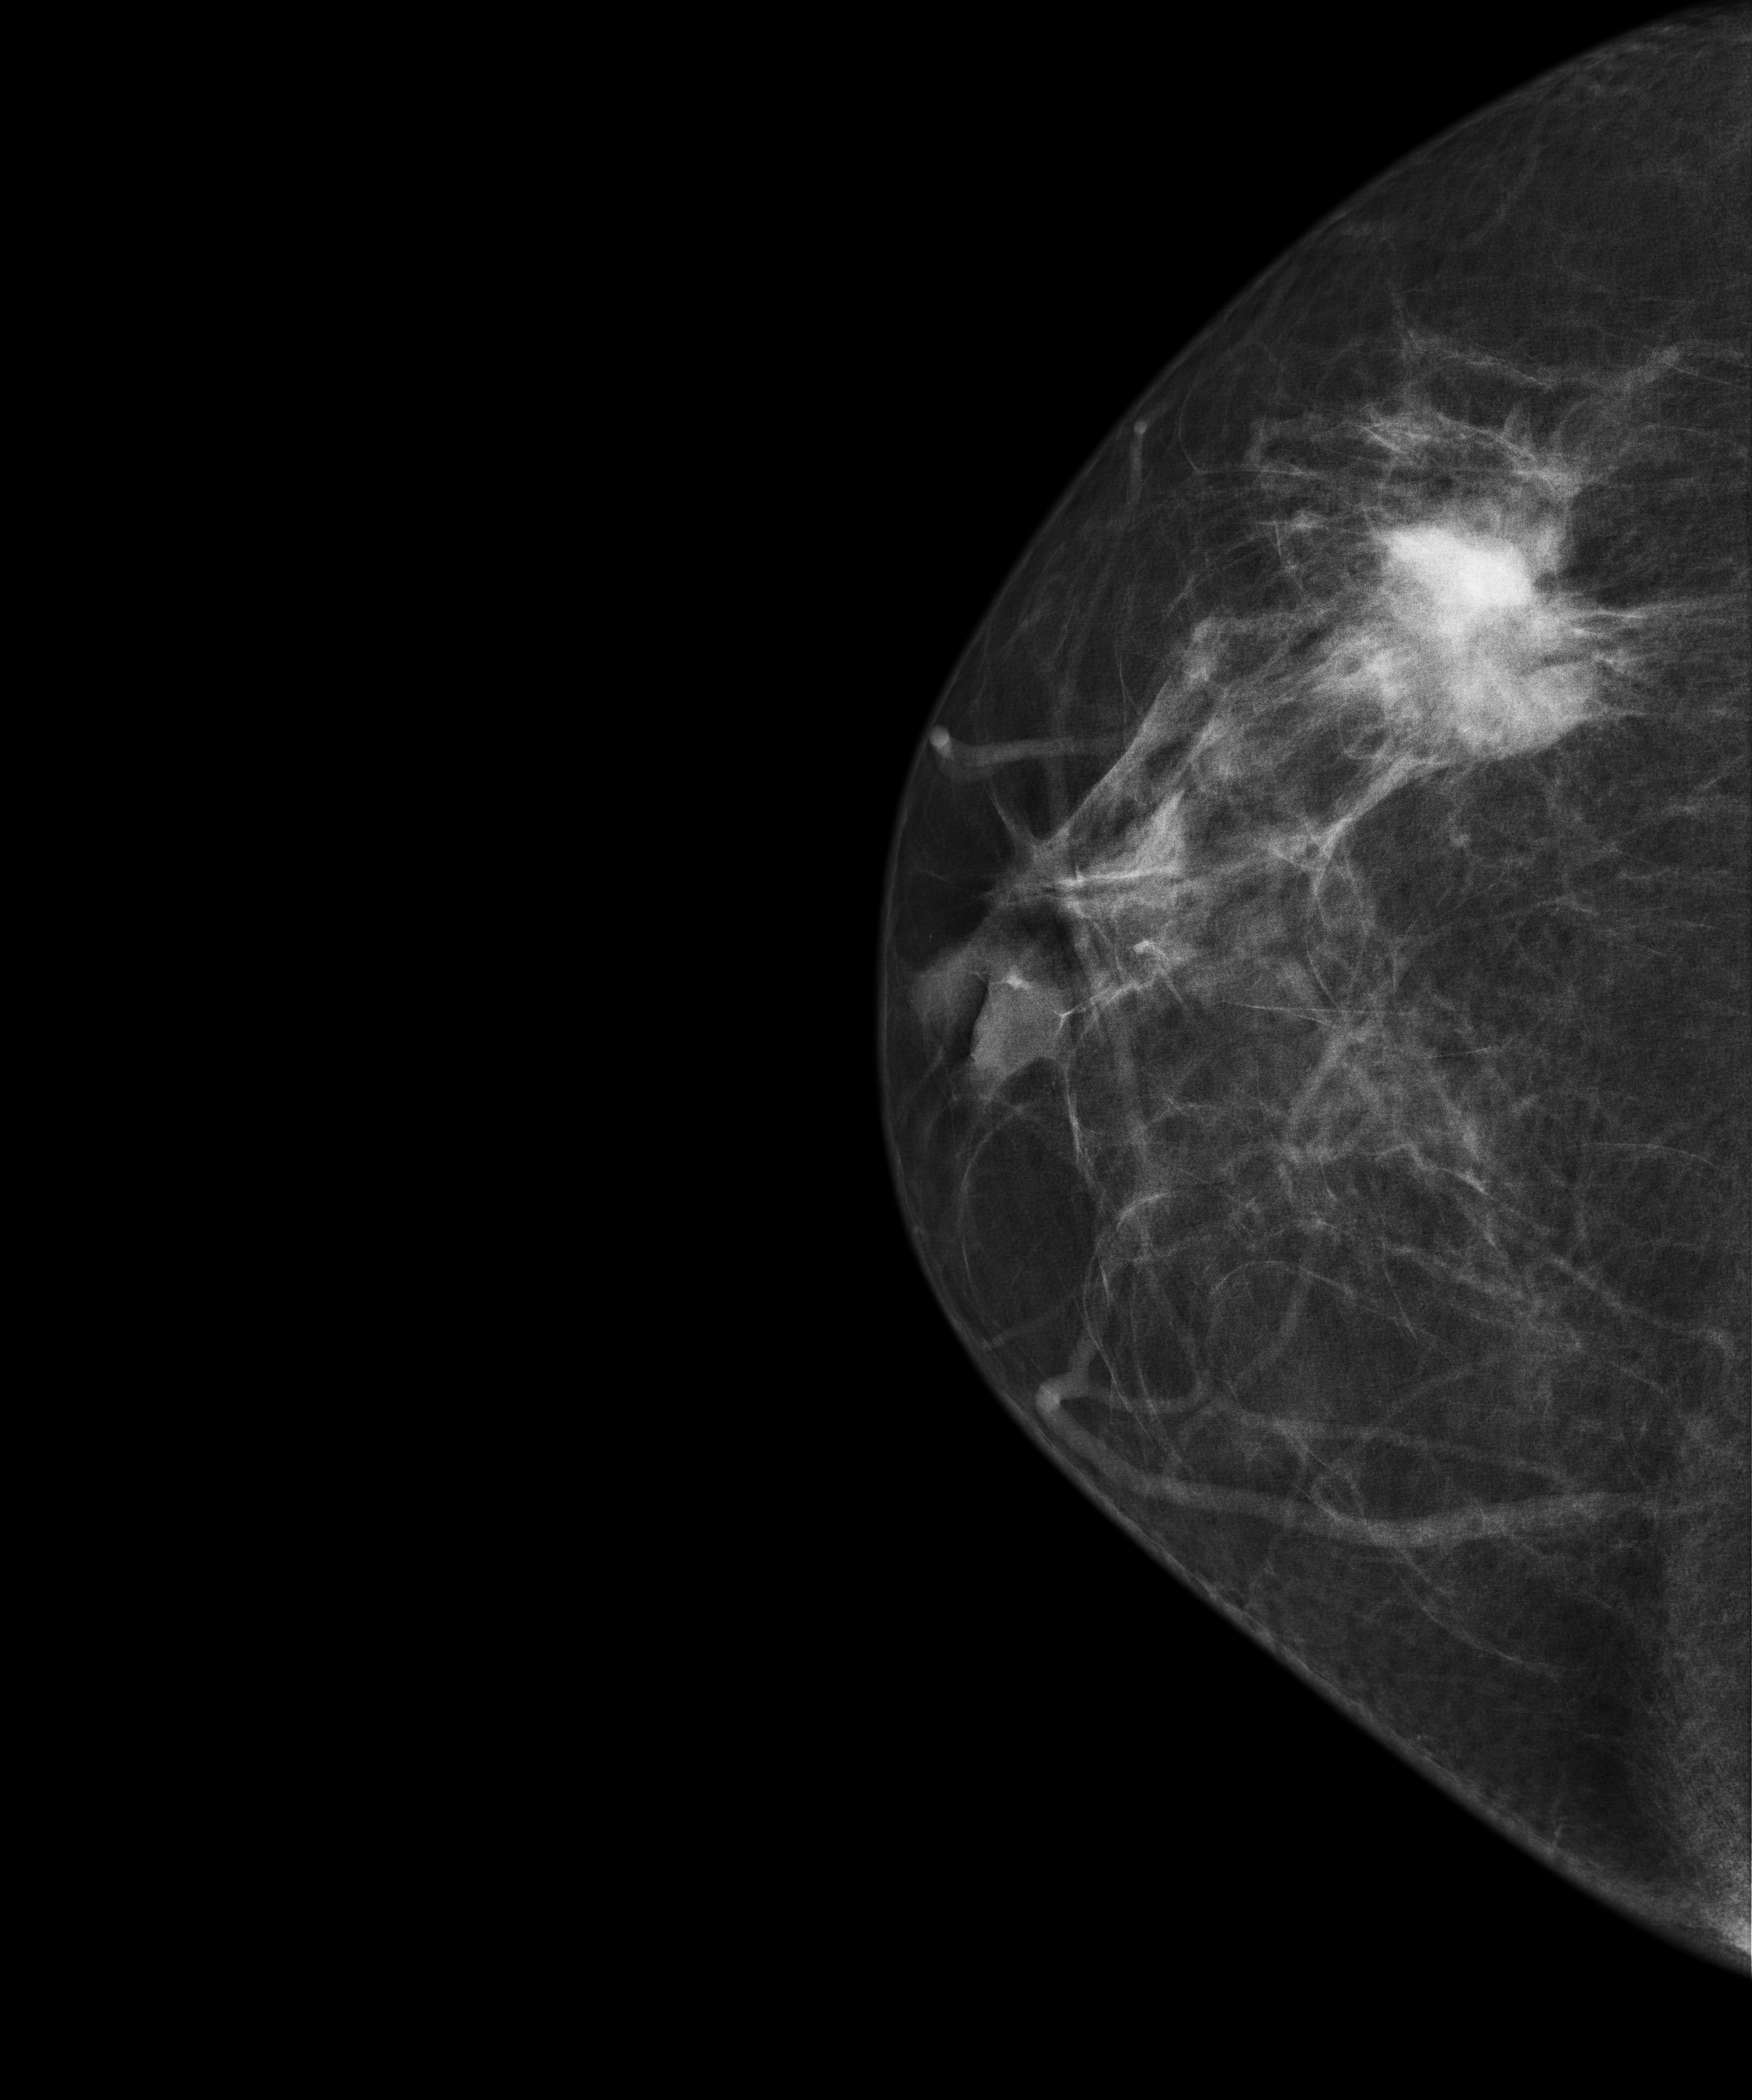
Mammogram — right CC. Patient age 47.
This breast has a mass, pathology-confirmed malignant.